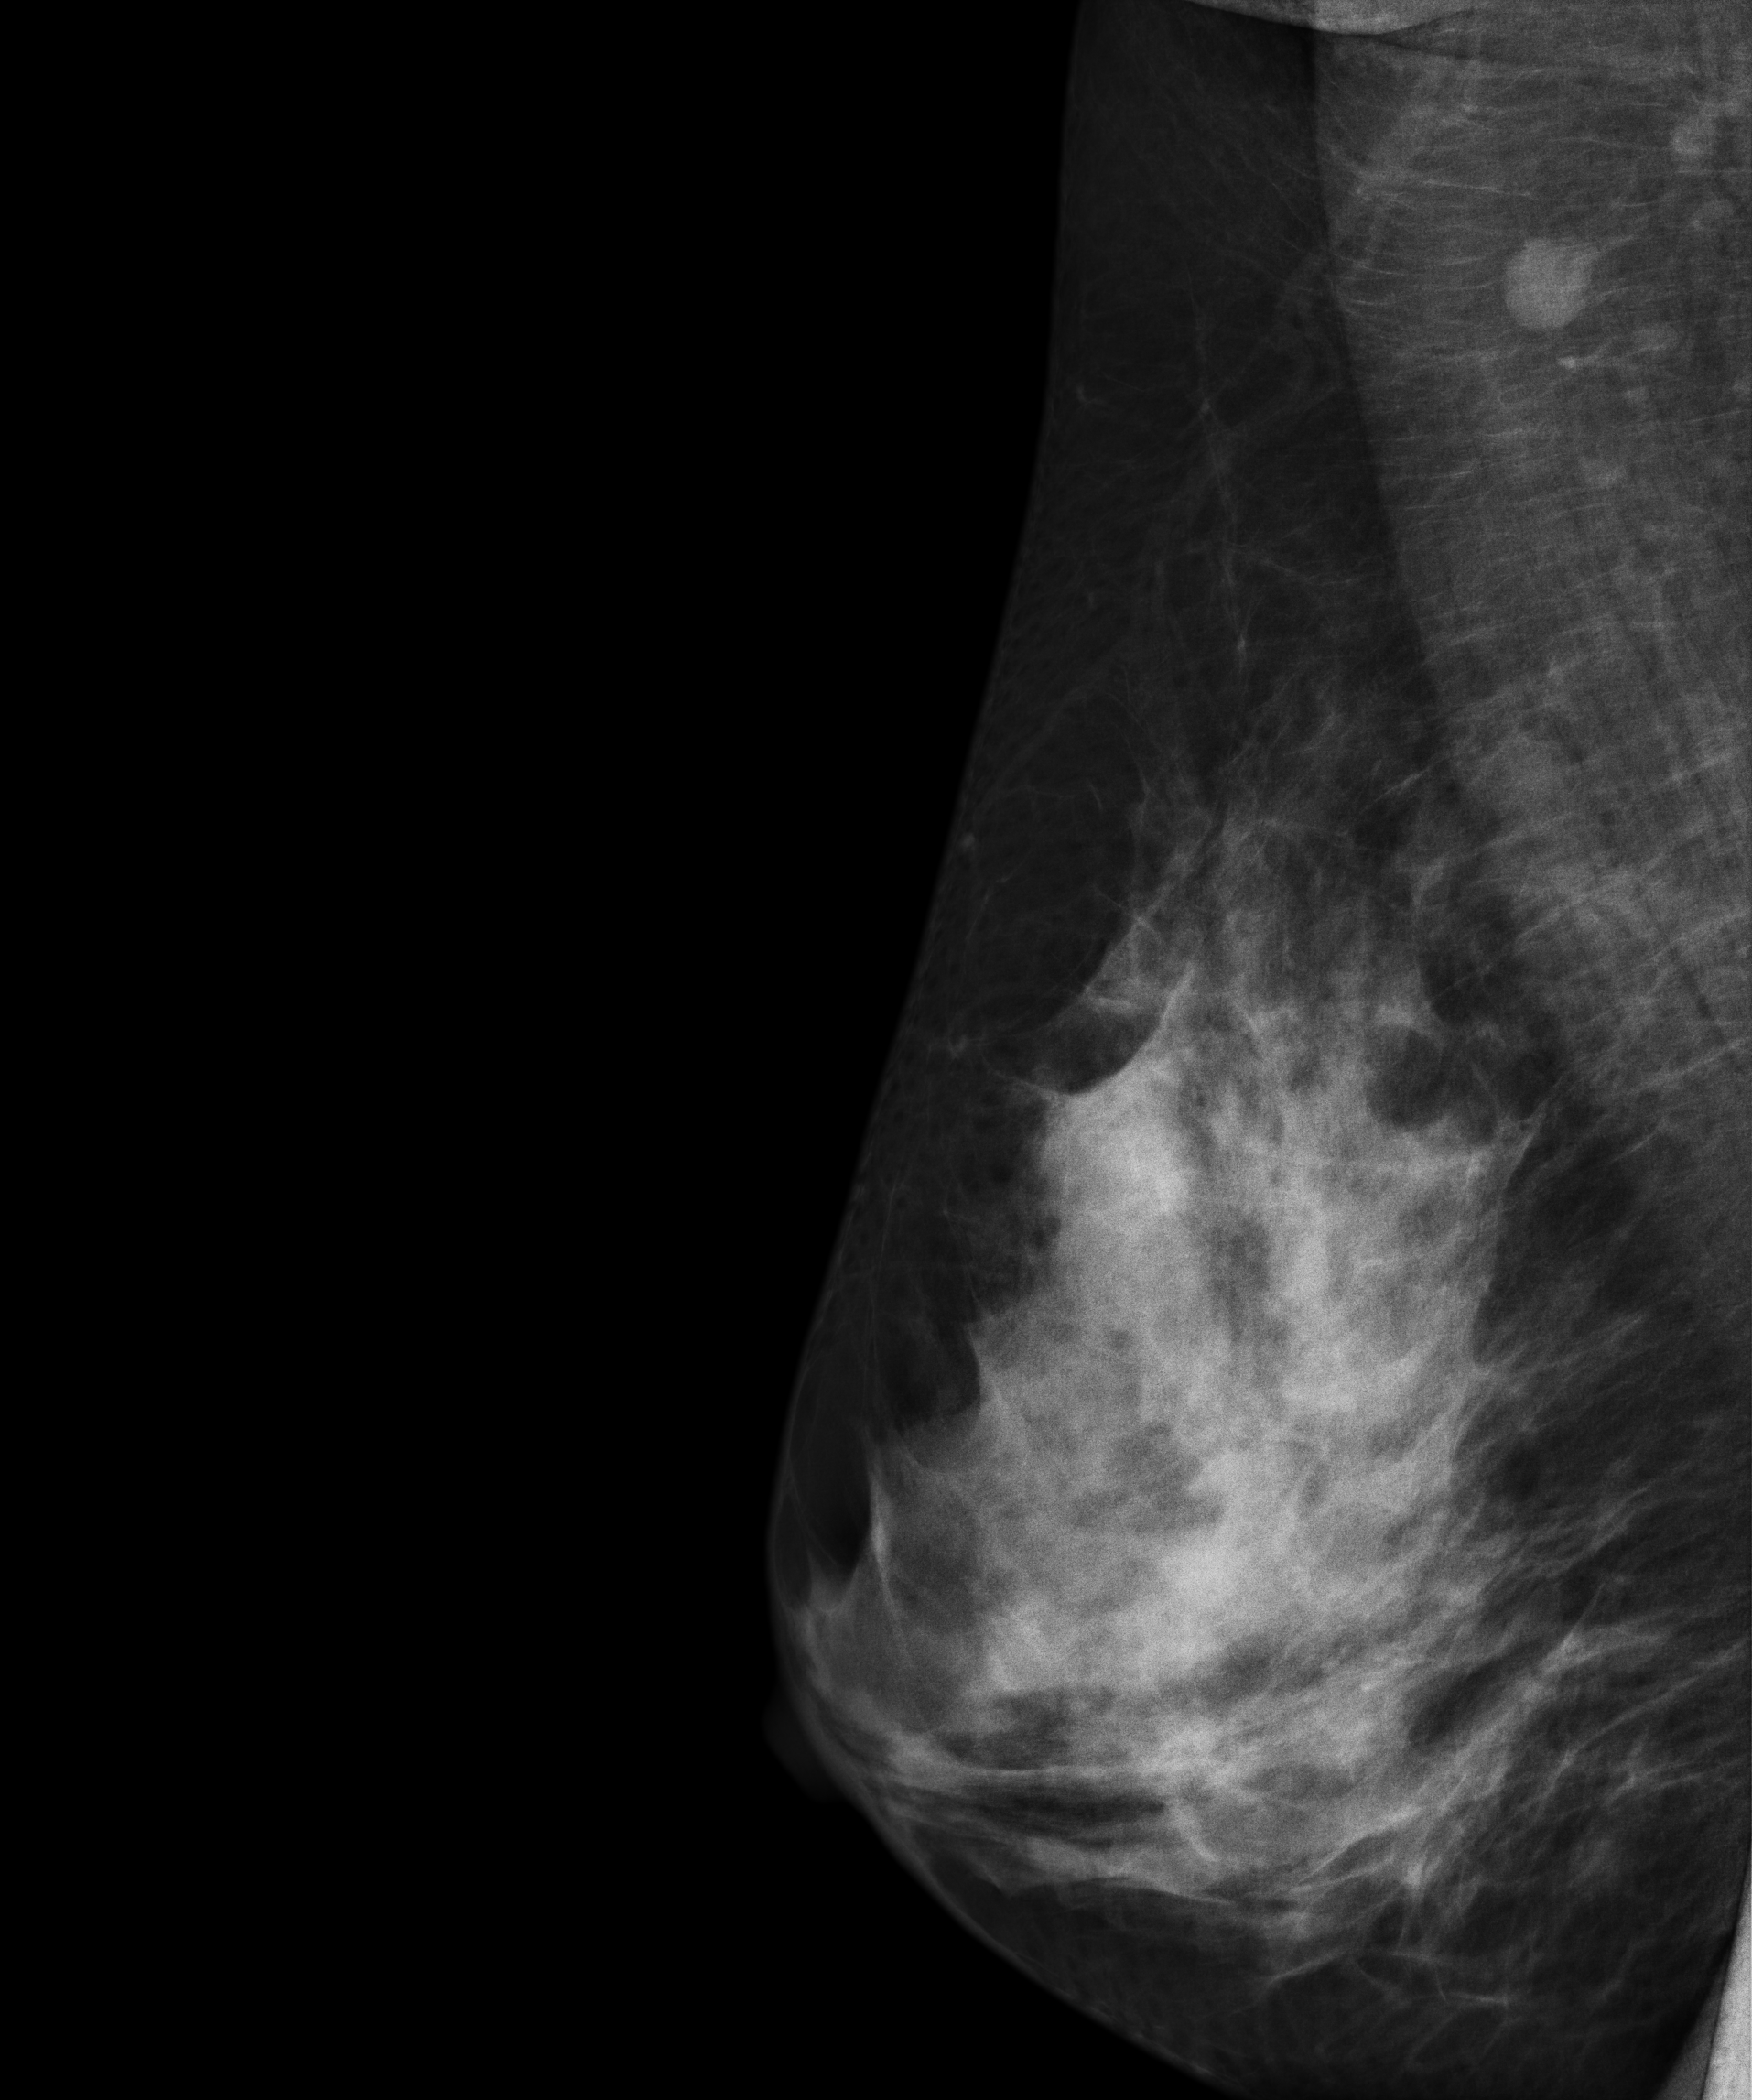
Mammogram — right medio-lateral oblique. 49 y/o patient.
This breast has a mass, biopsy-confirmed malignant.